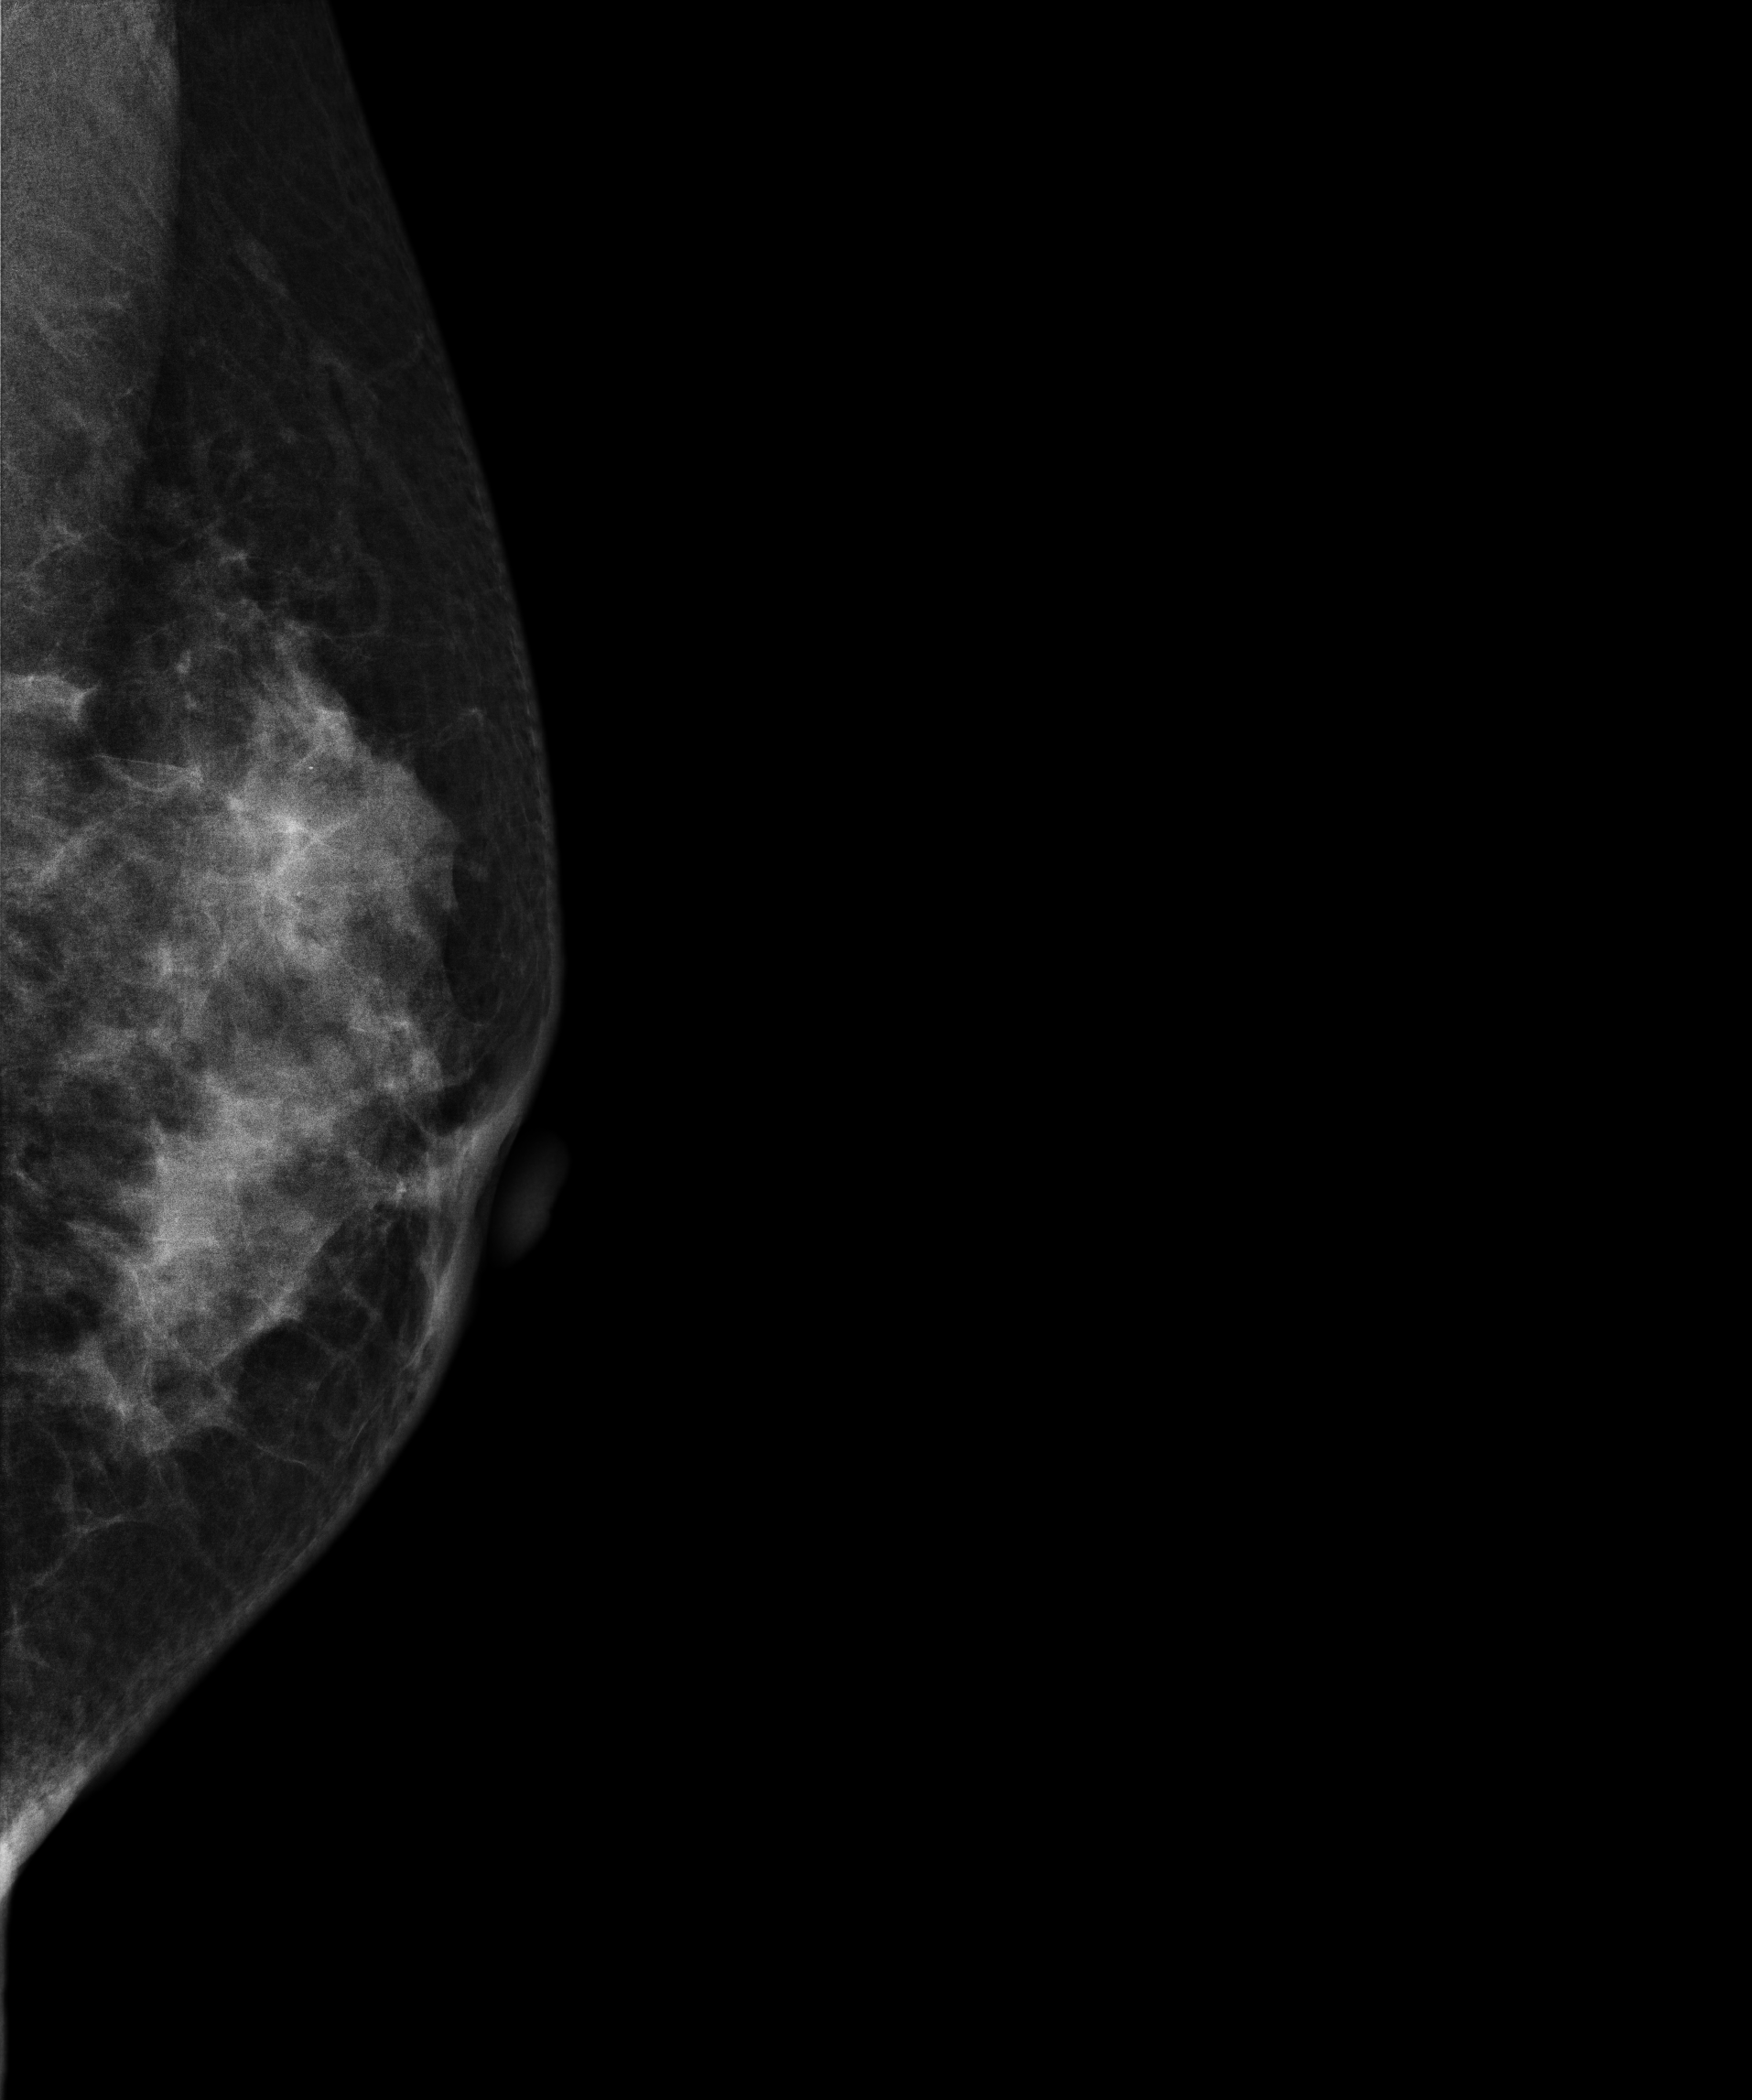
Digital mammography. Left breast, medio-lateral oblique projection. 37-year-old patient.
Contralateral breast — no documented abnormality on this side.